Cranio-caudal mammogram of the right breast. 40 y/o patient.
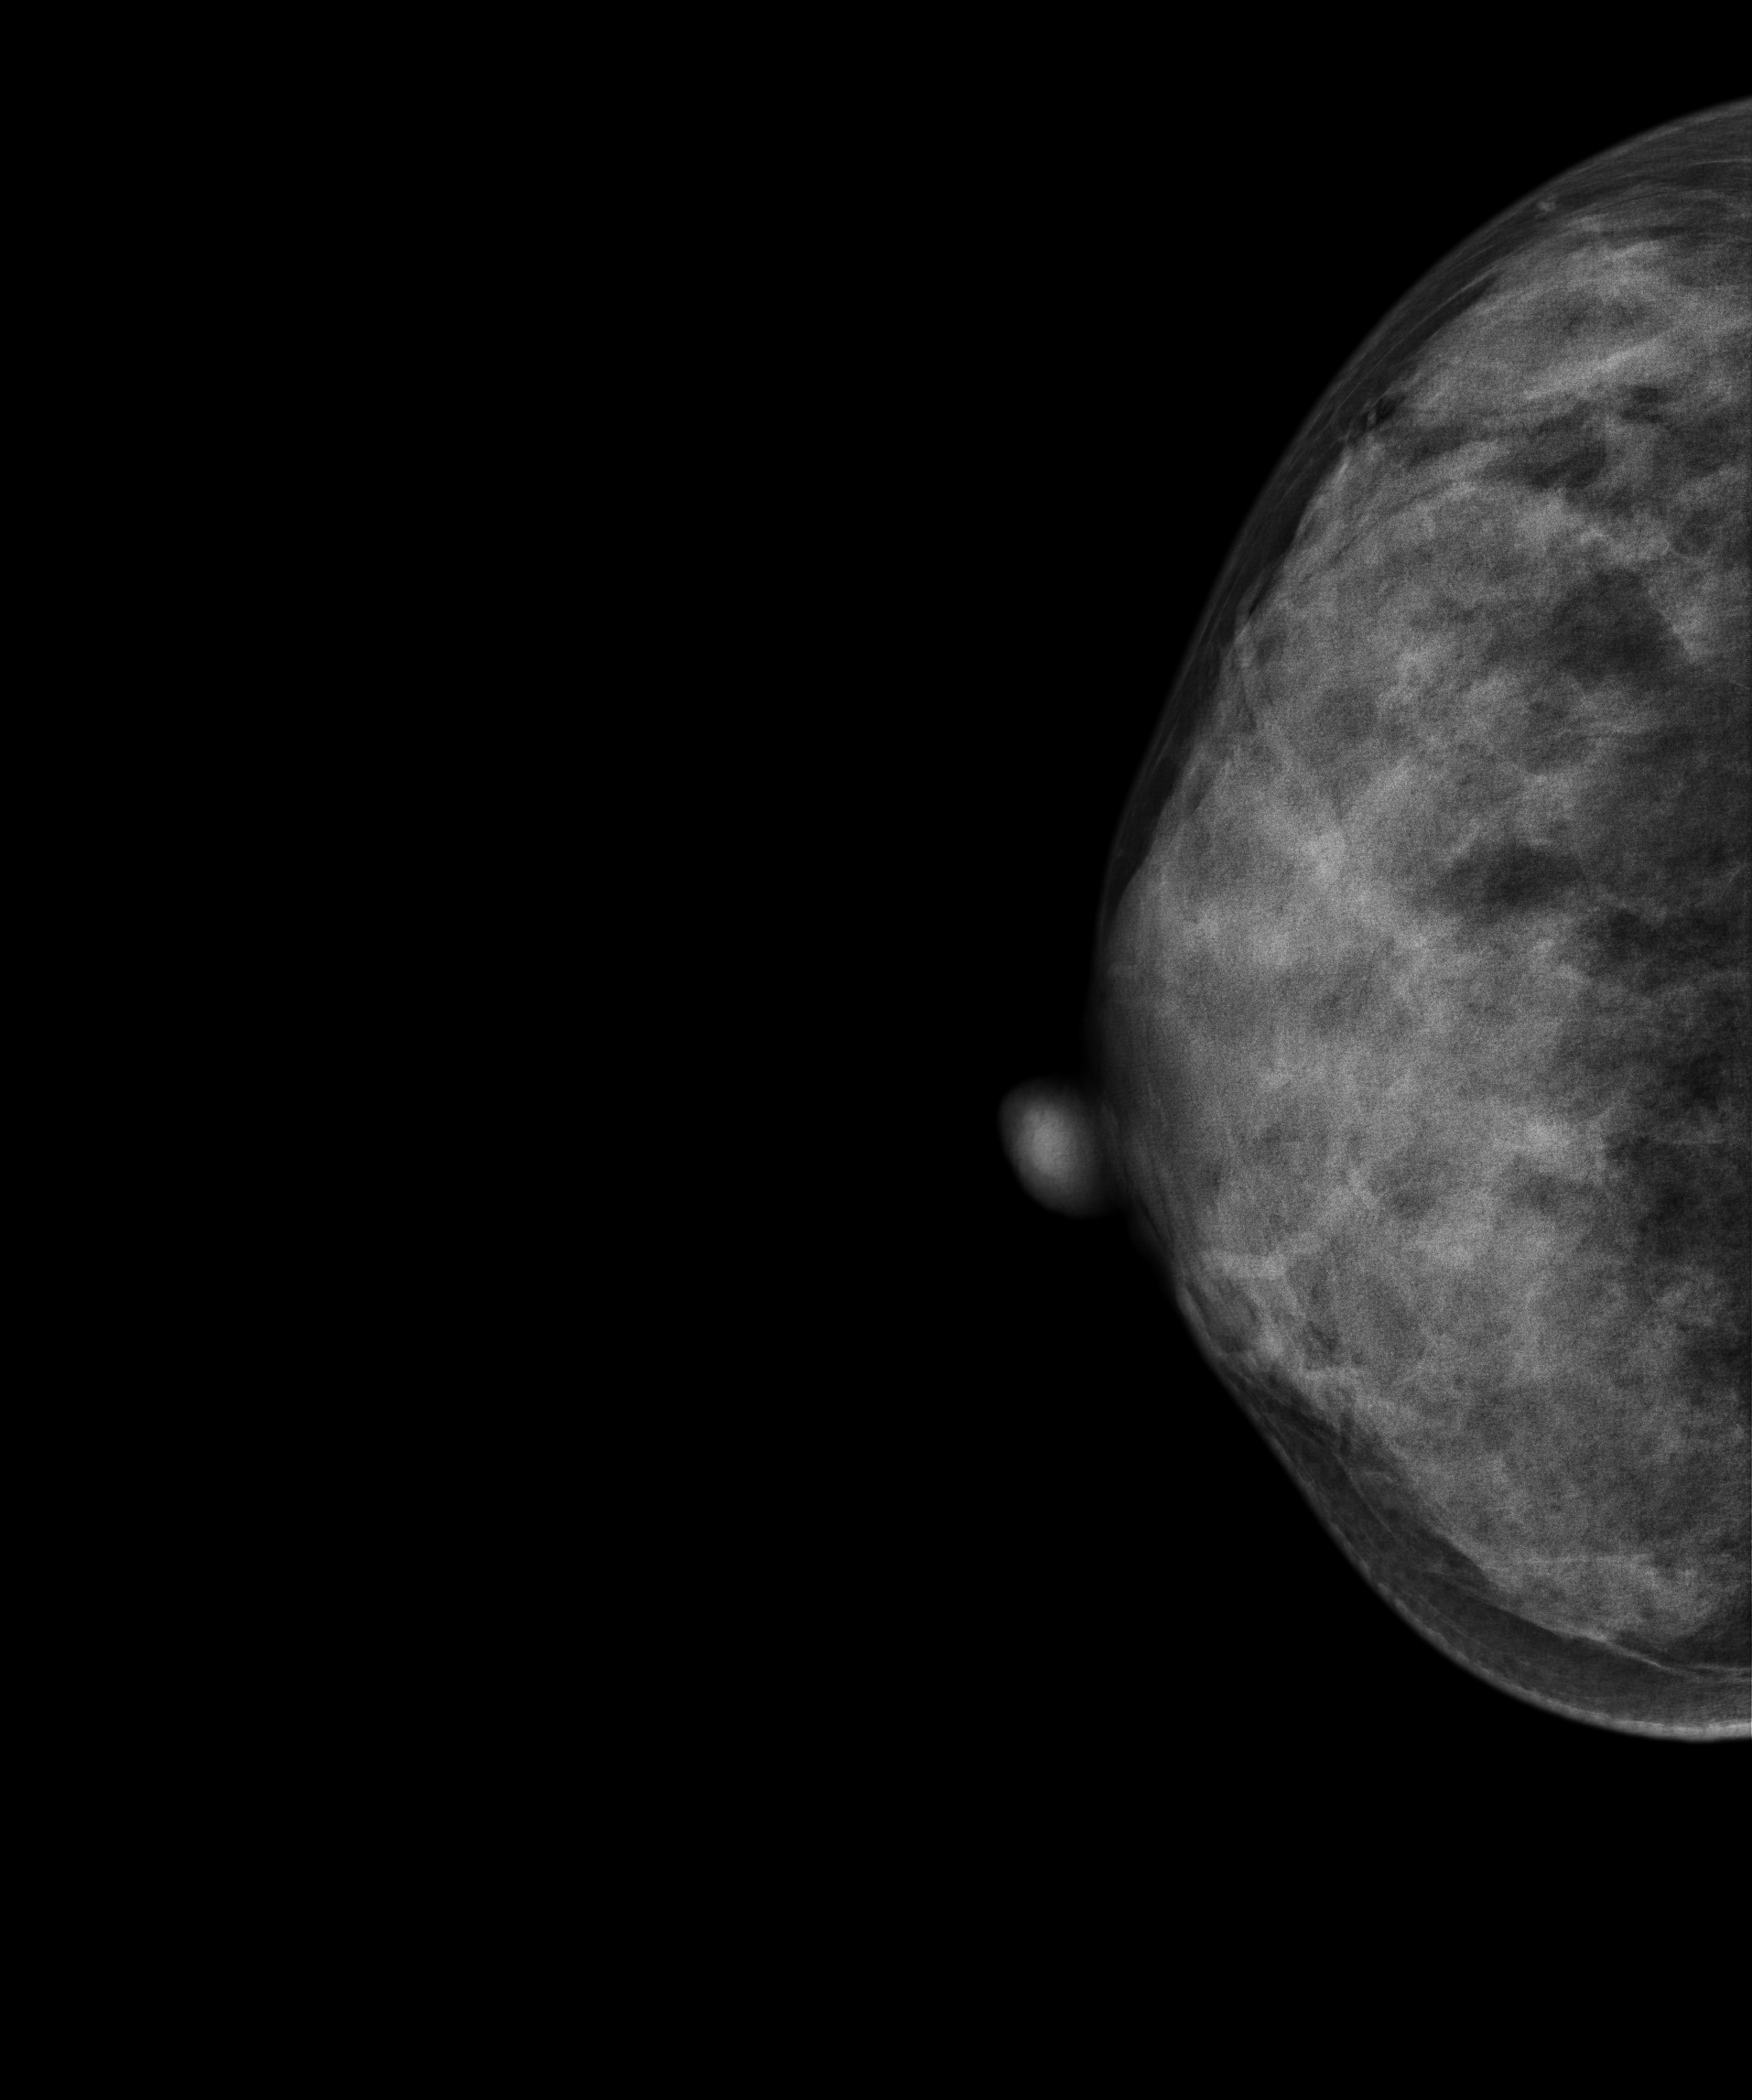
Contralateral breast — no documented abnormality on this side.